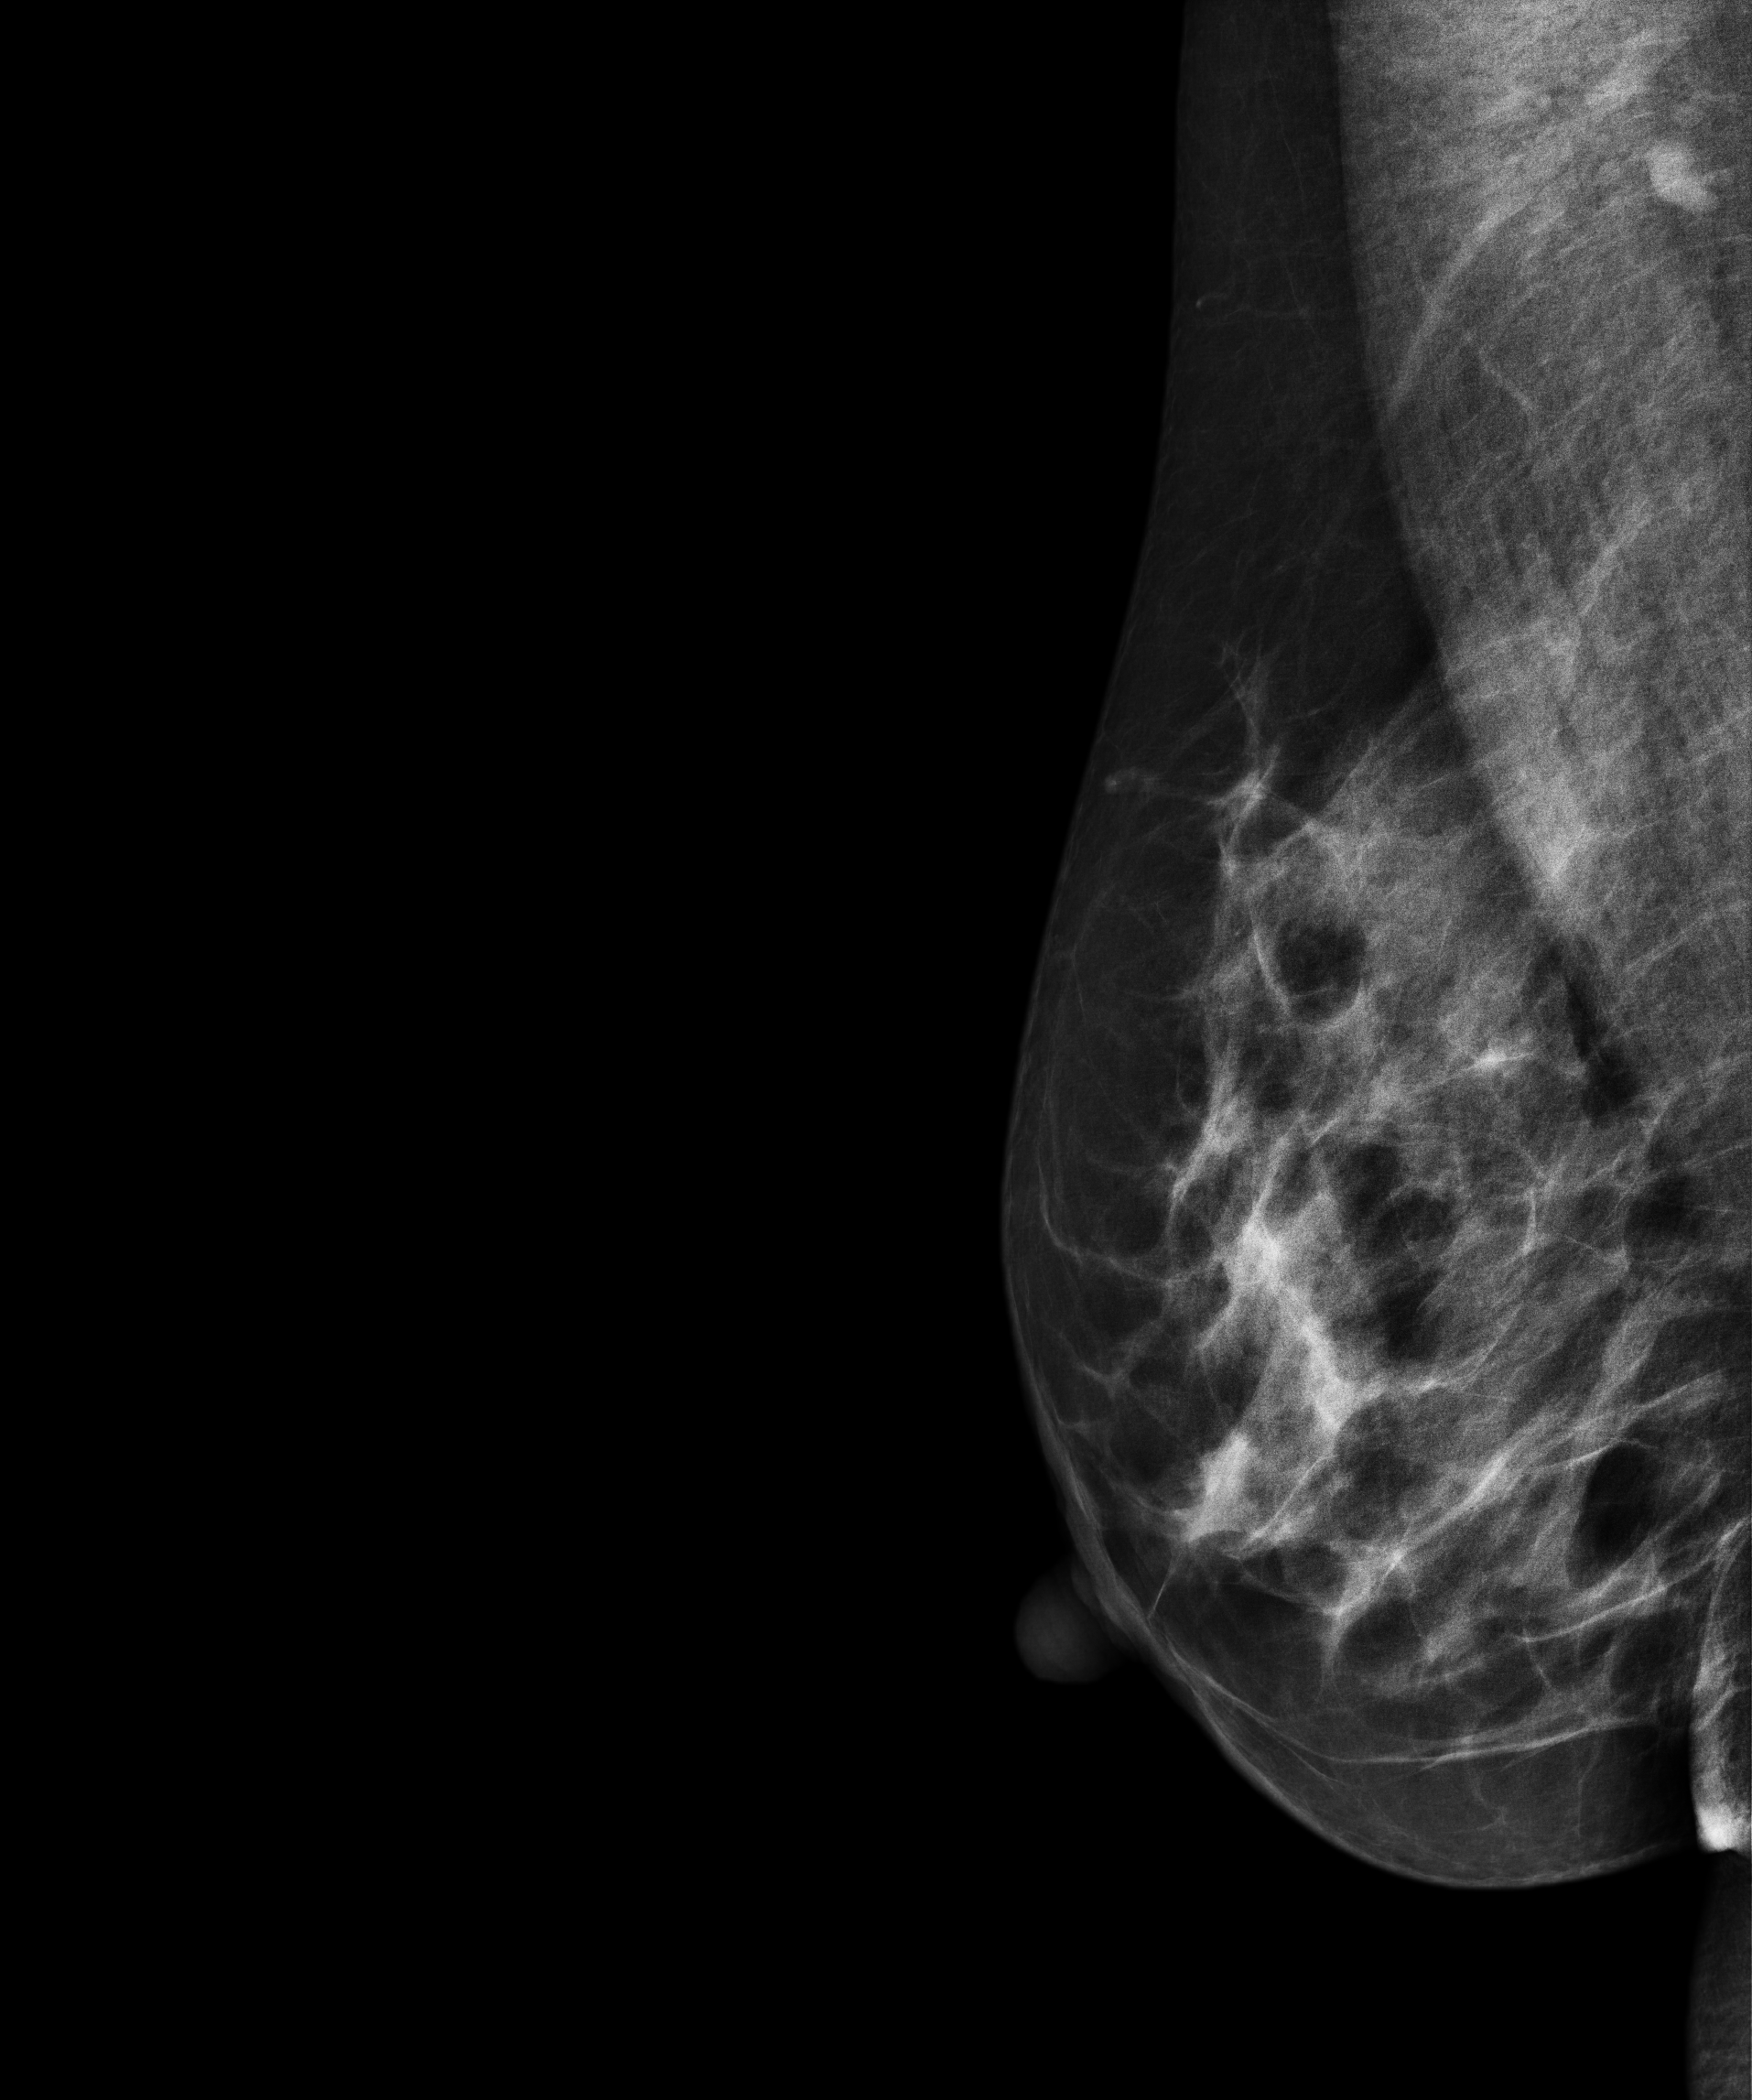
MLO mammogram of the right breast. 43 y/o patient.
Contralateral breast — no documented abnormality on this side.